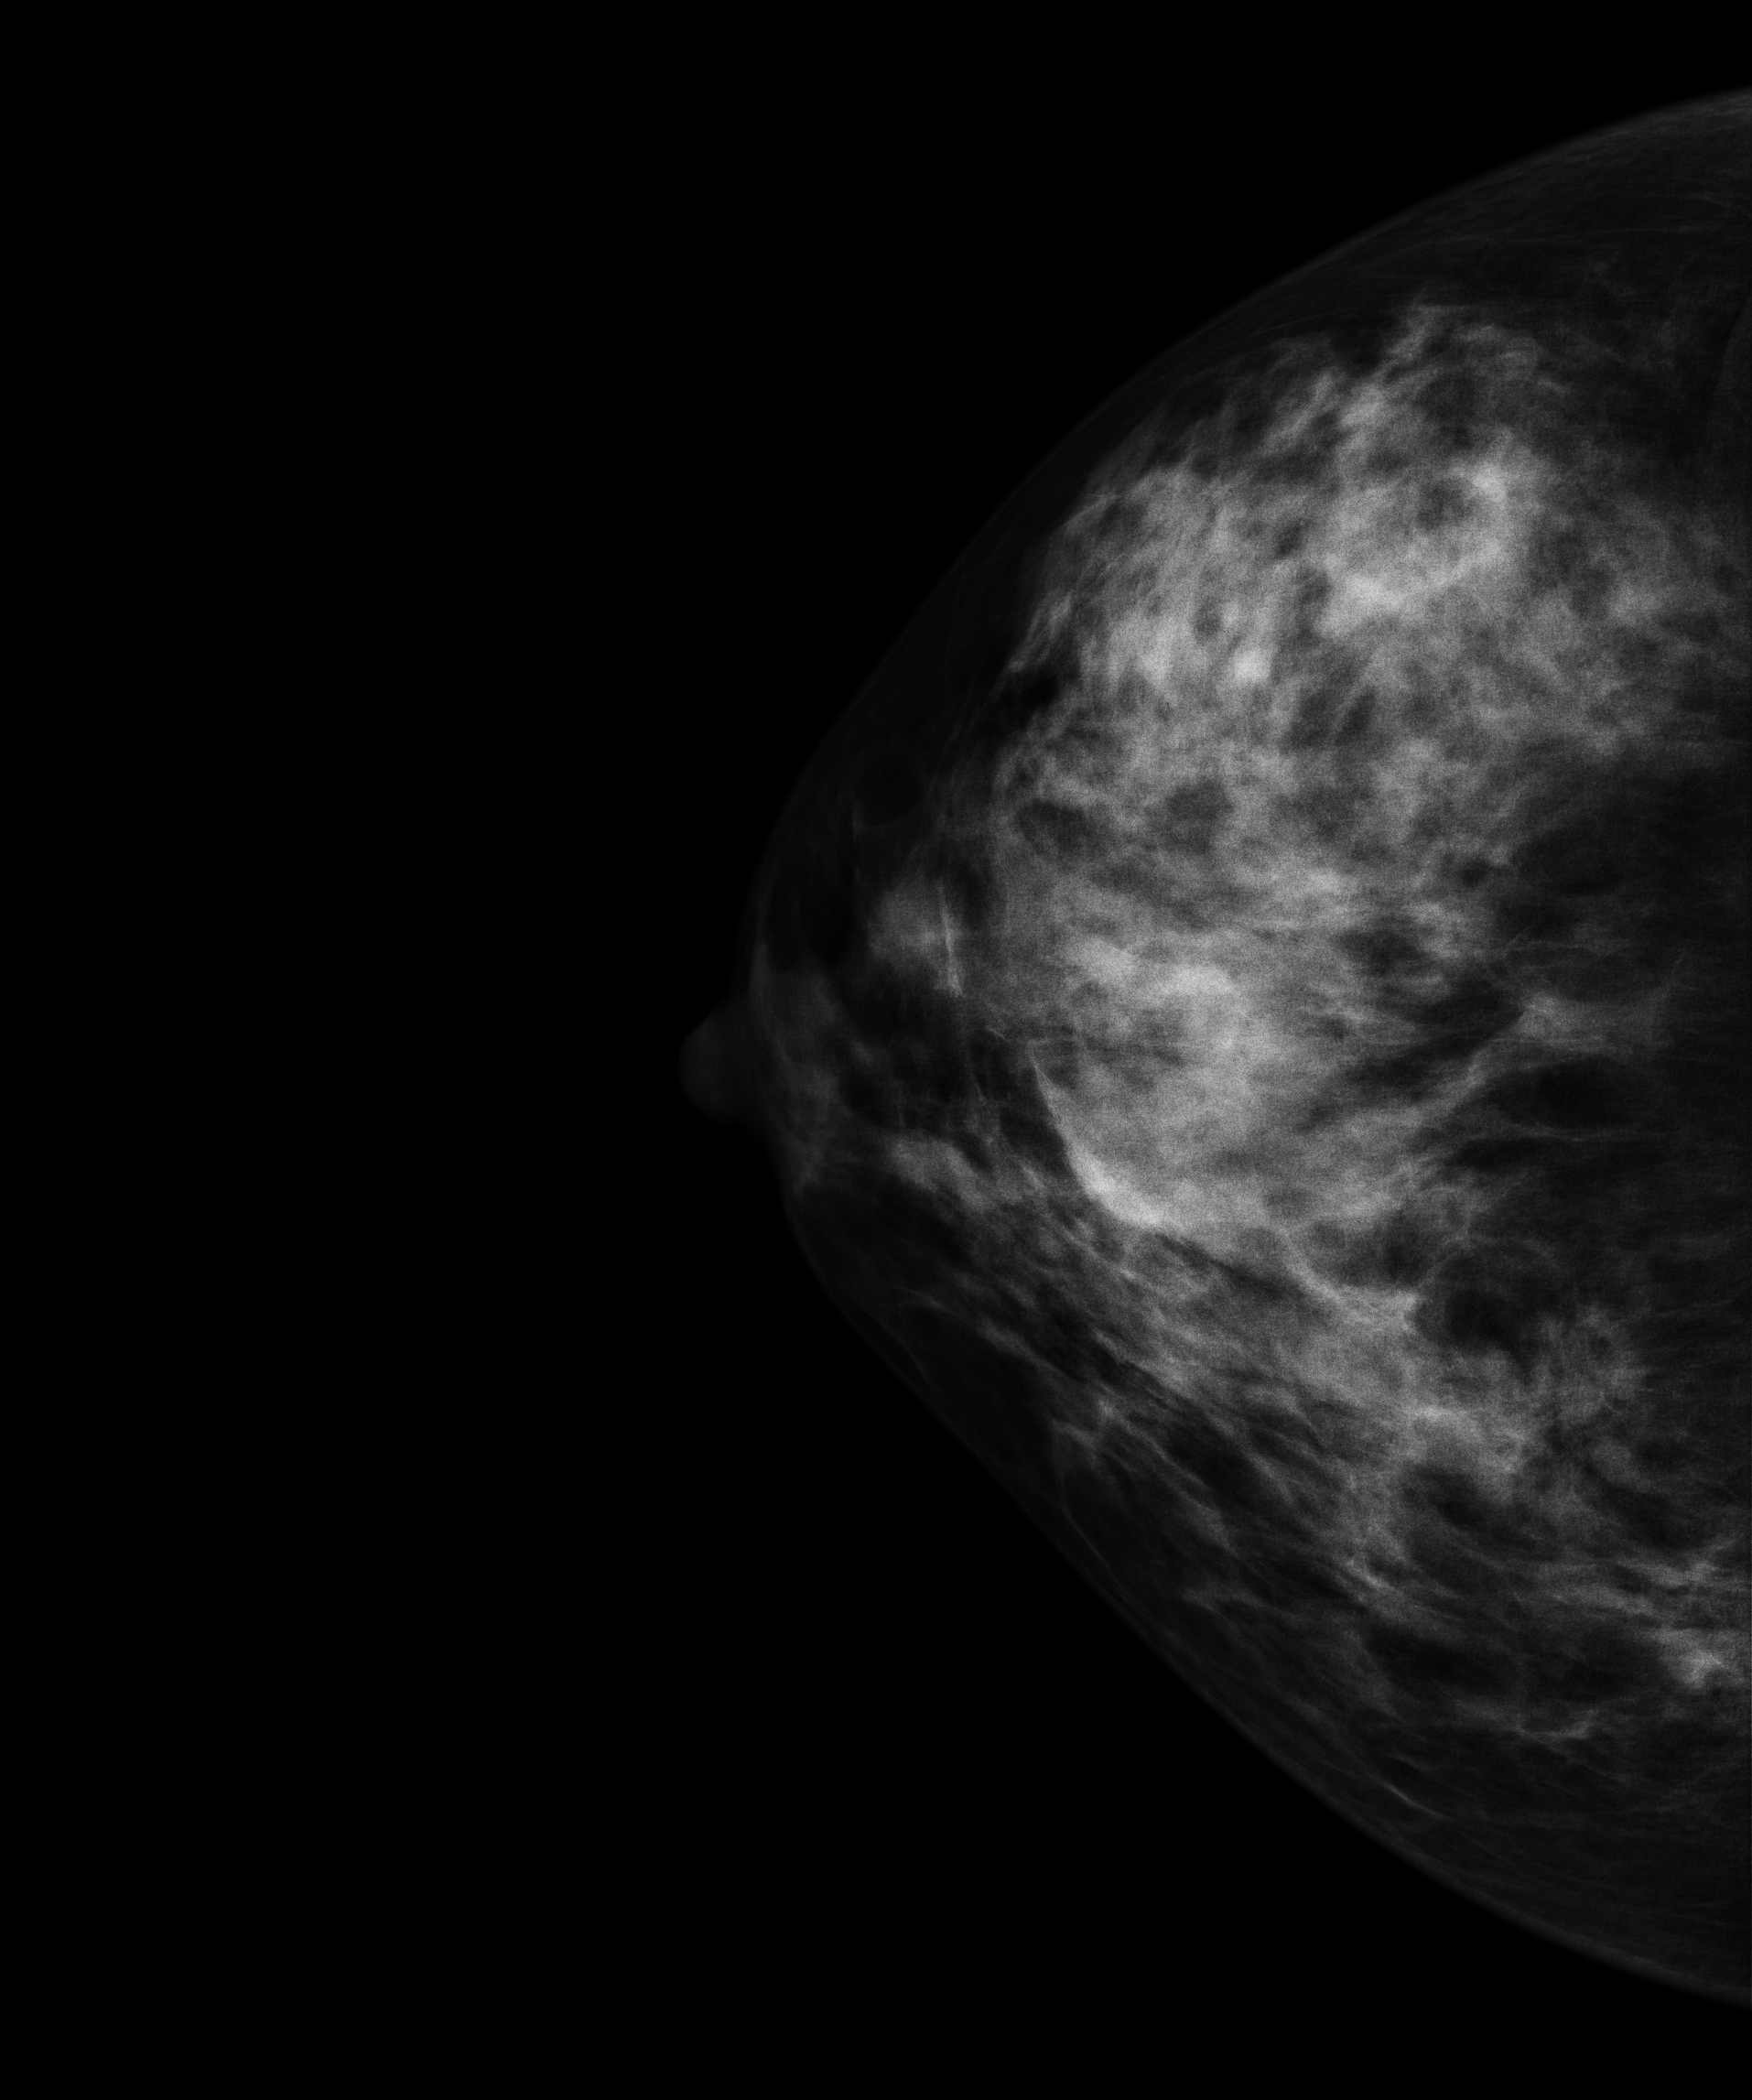
Mammogram, right breast, CC view. 50 y/o patient.
This breast has a mass, biopsy-confirmed malignant.